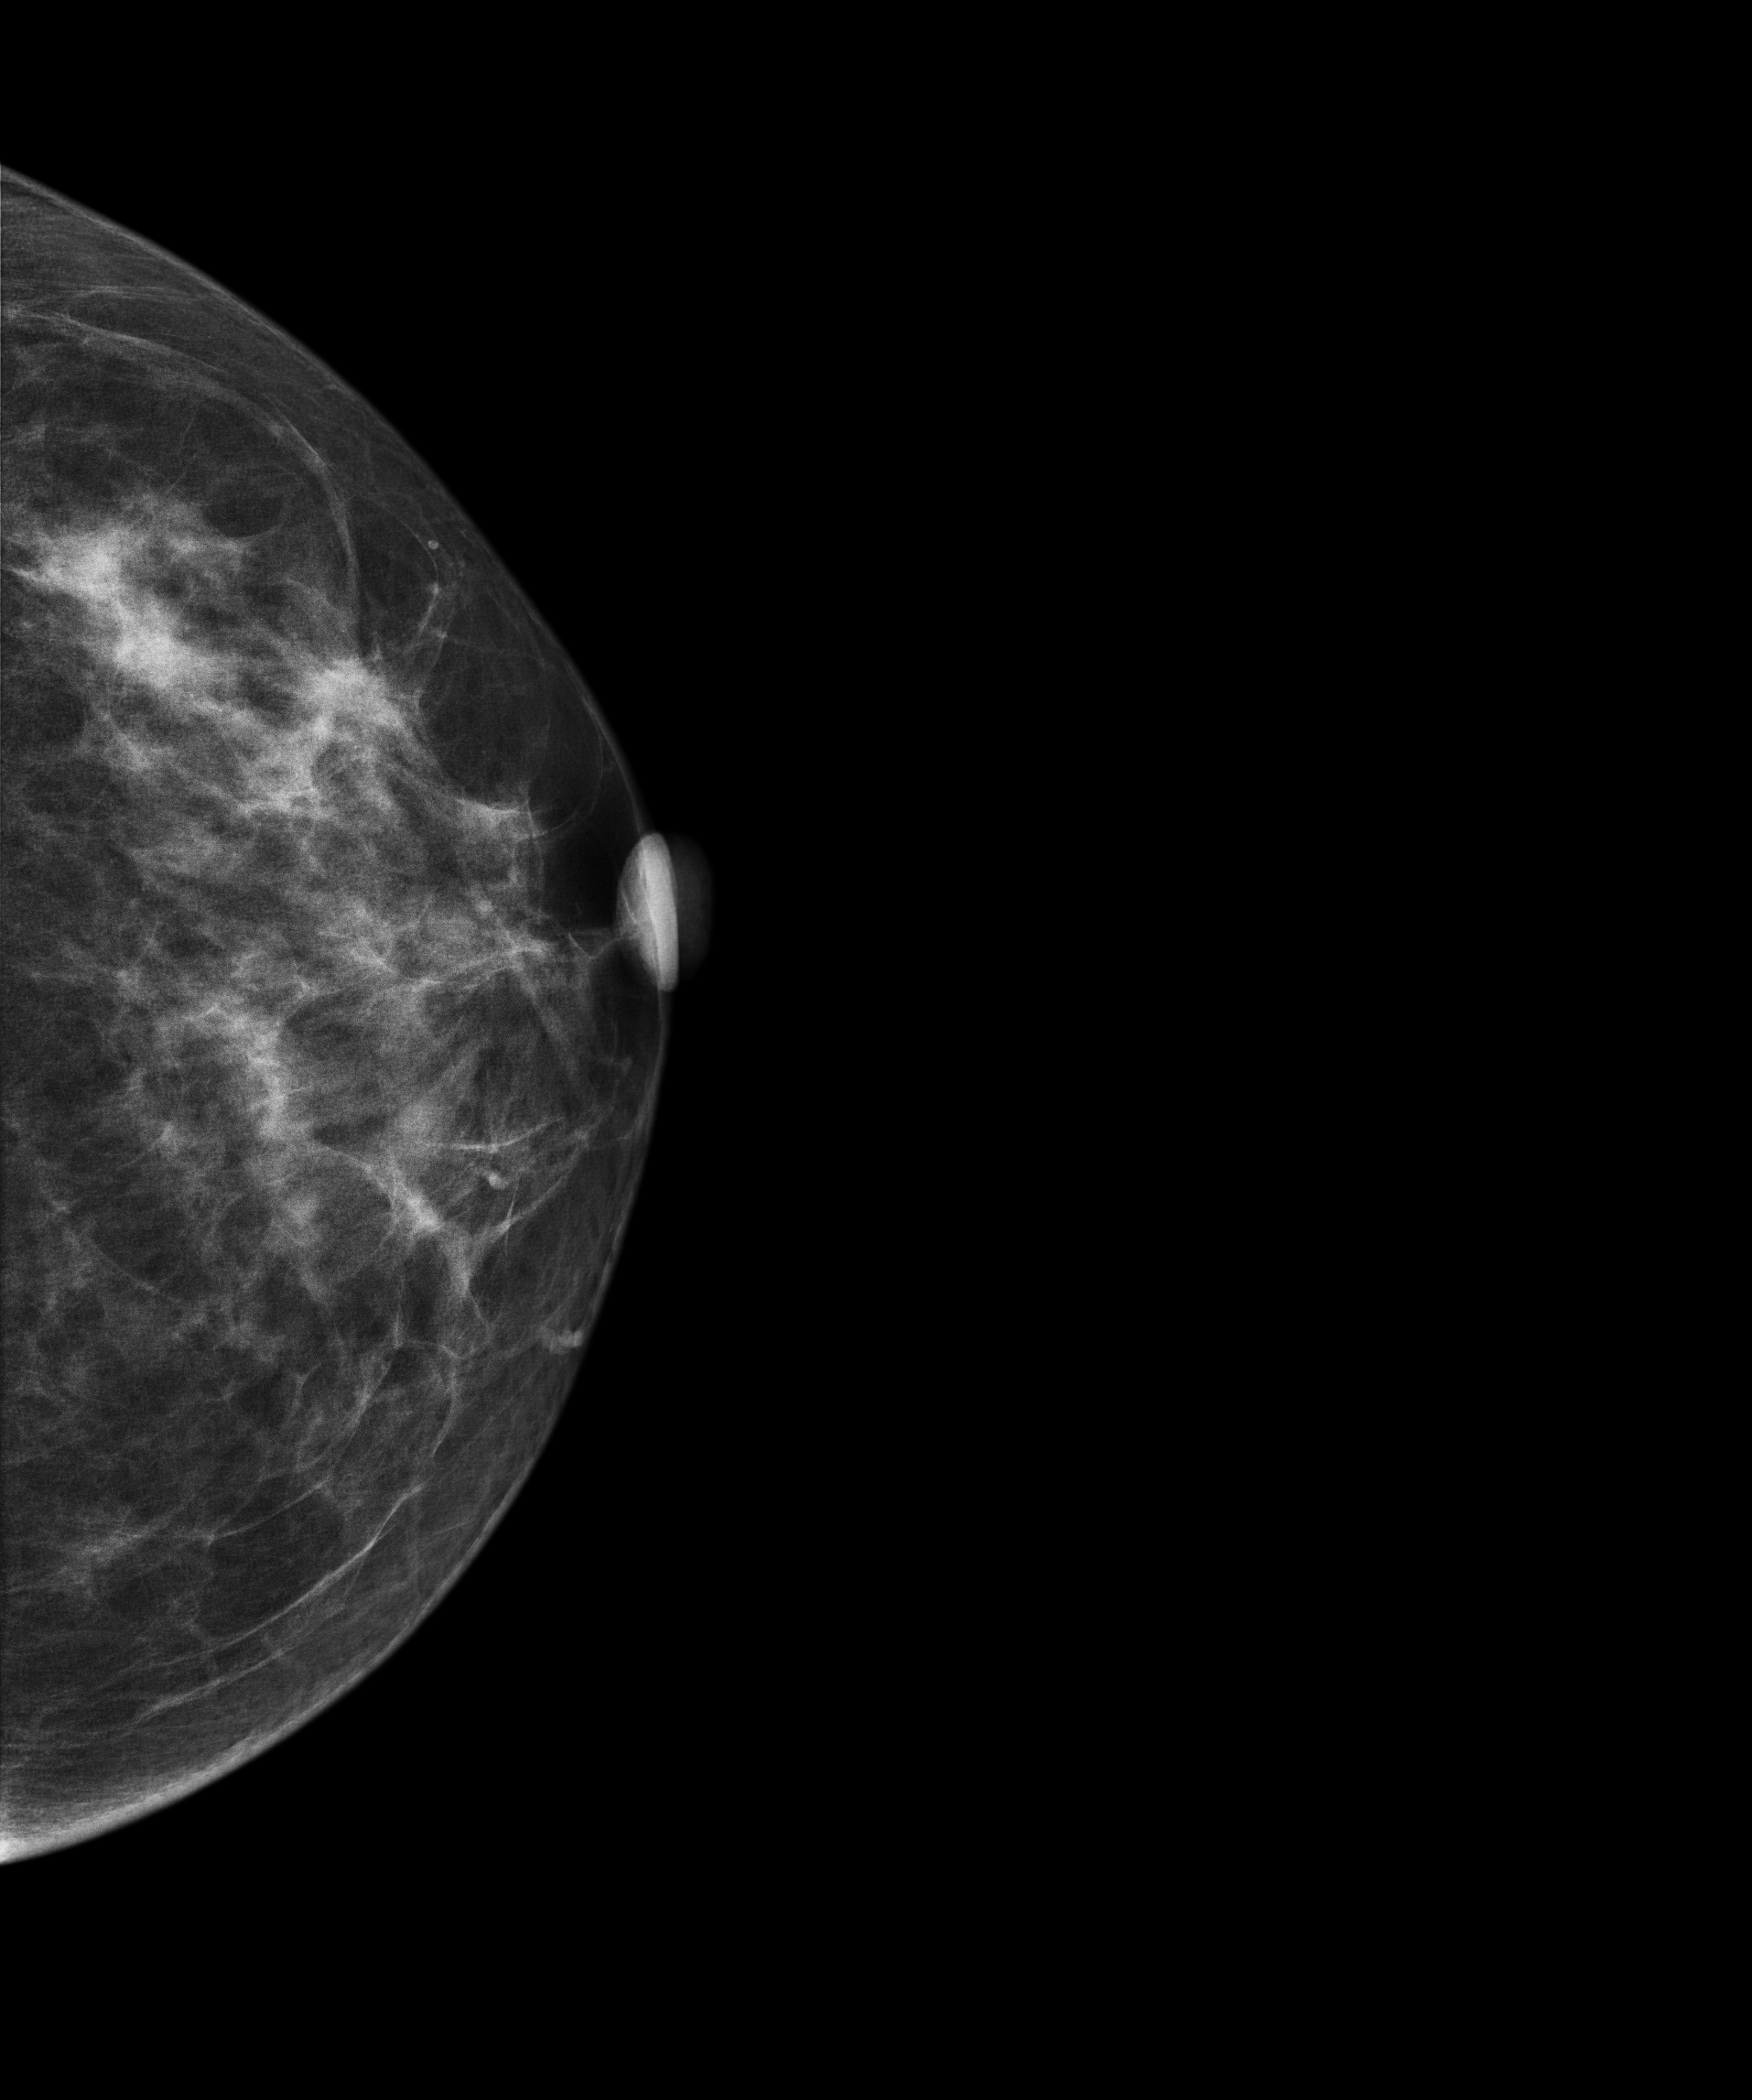
Digital mammography. Left breast, cranio-caudal projection. 50-year-old patient.
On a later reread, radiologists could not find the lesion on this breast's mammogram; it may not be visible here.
This breast has a mass and calcifications, biopsy-proven malignant. Molecular subtype: triple-negative.